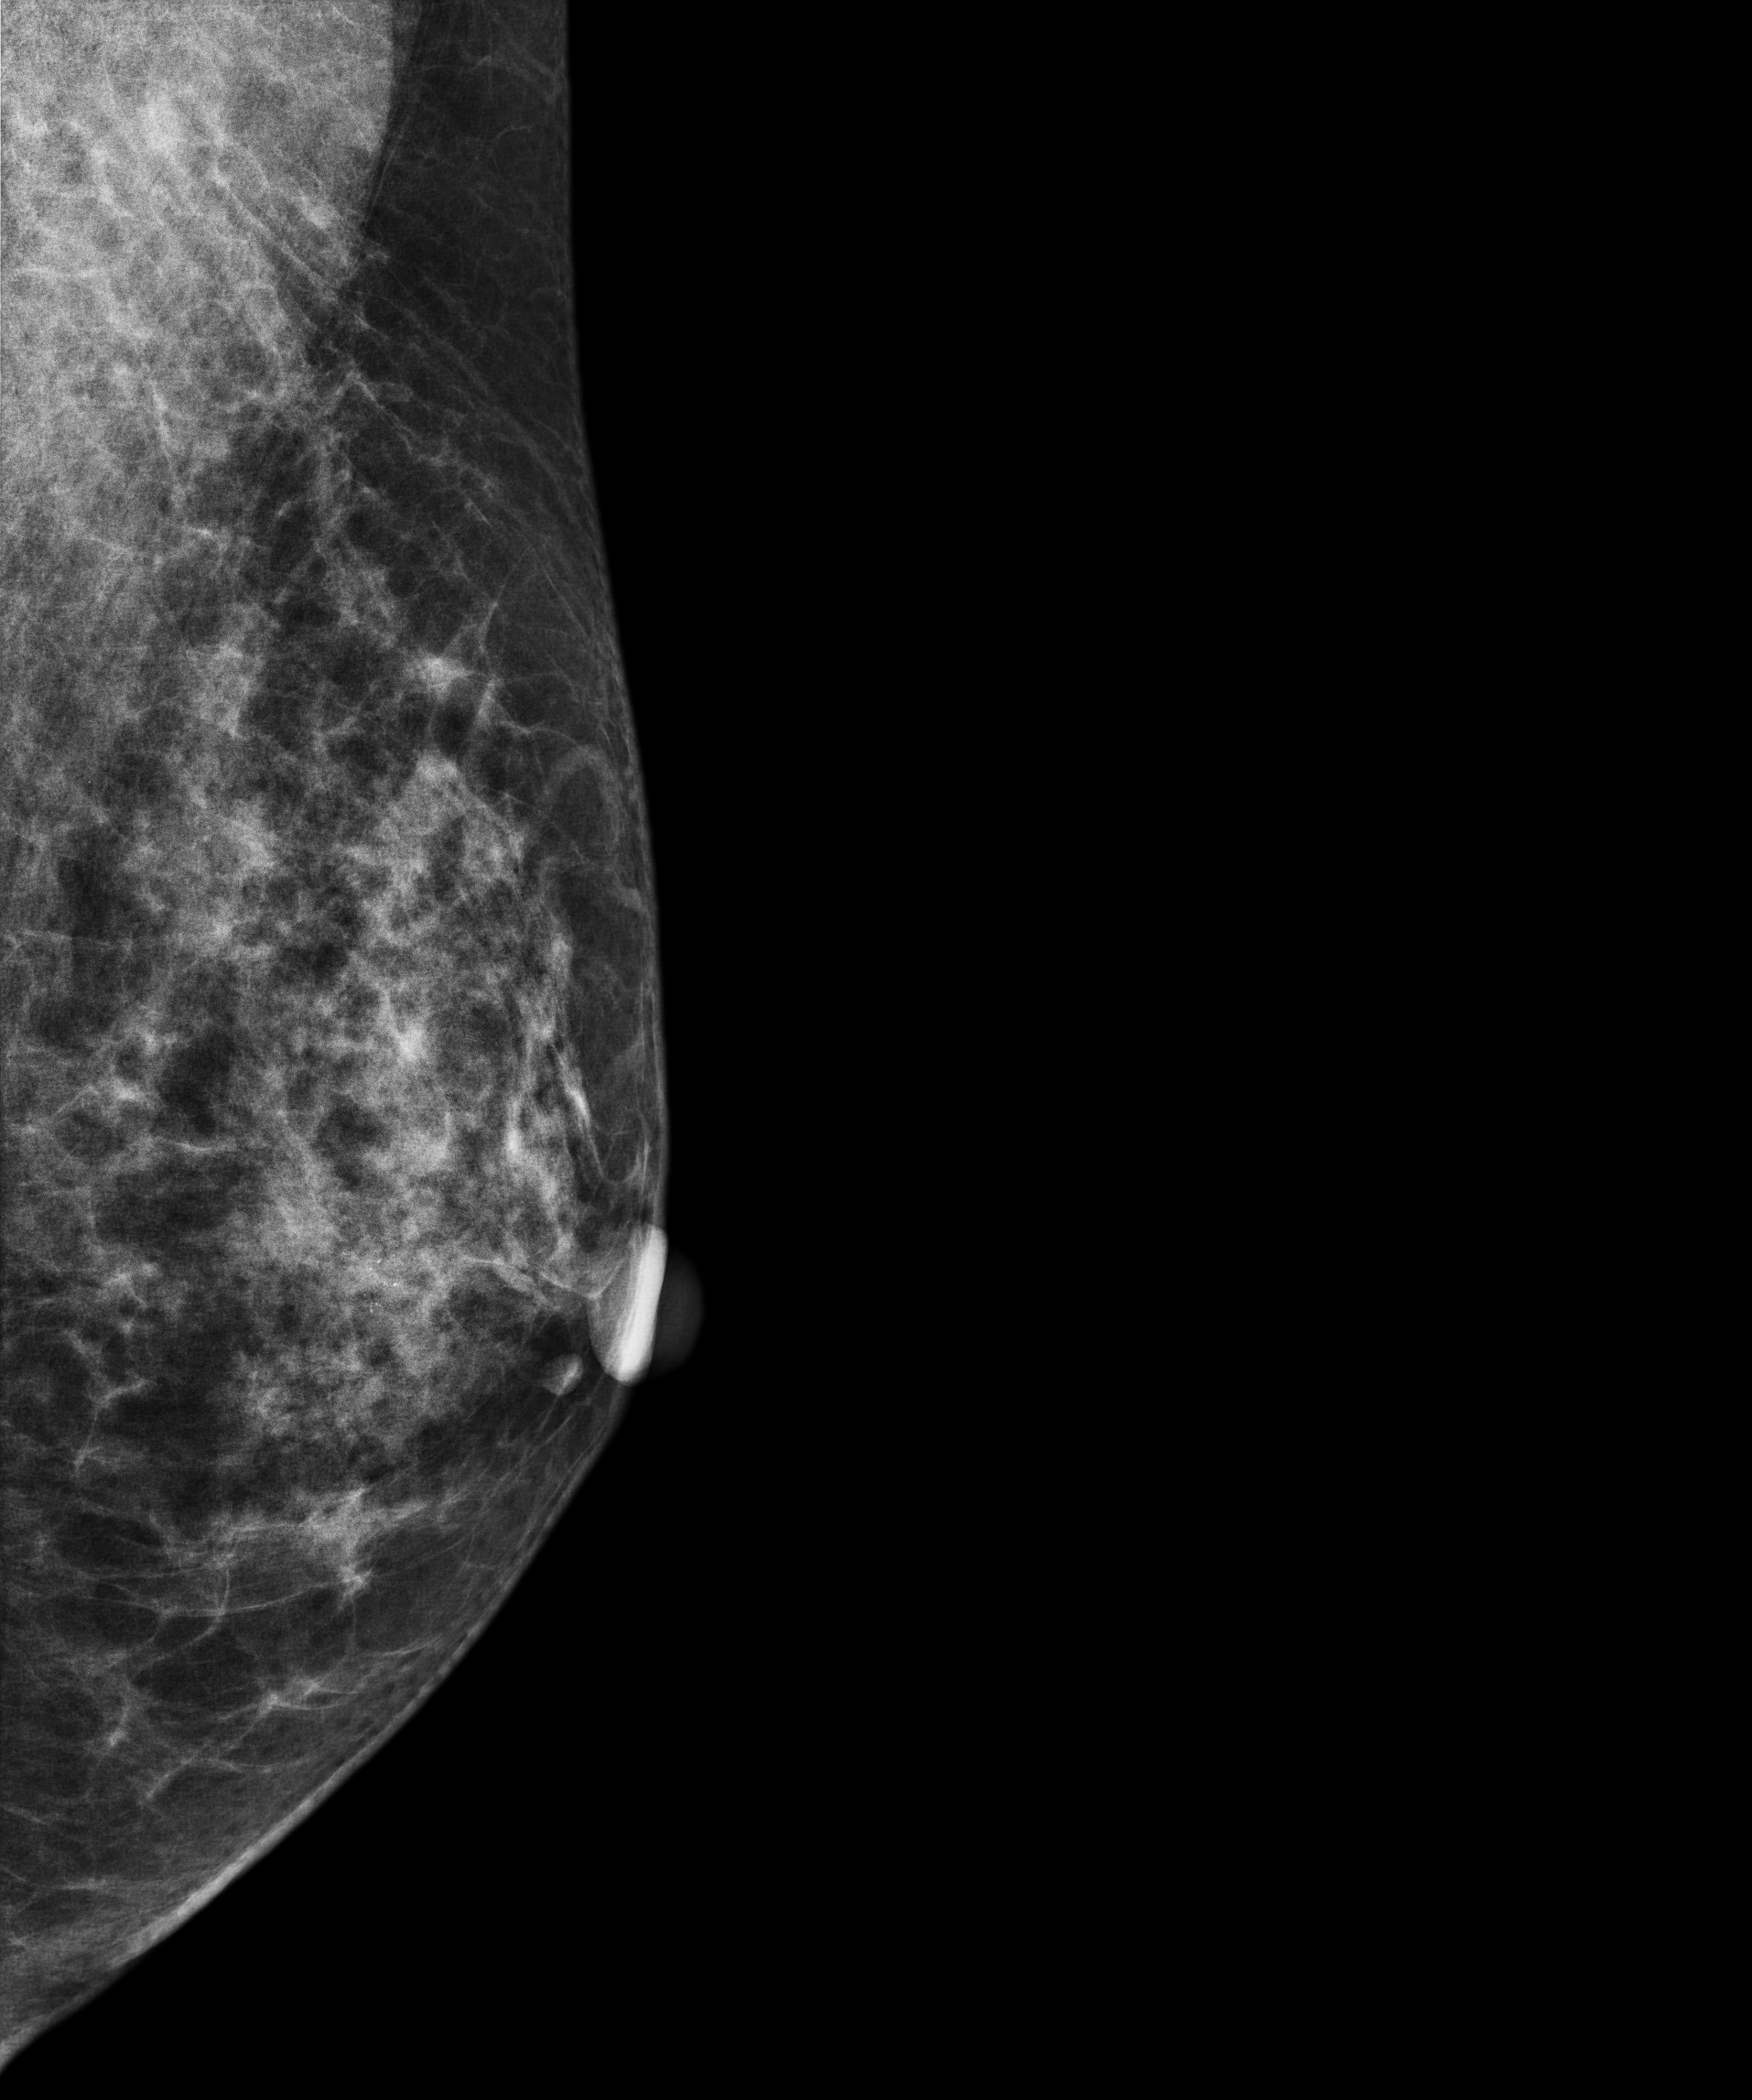
Medio-lateral oblique mammogram of the left breast. 54-year-old patient.
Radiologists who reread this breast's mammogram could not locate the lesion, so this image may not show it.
This breast has a mass, pathology-confirmed malignant.